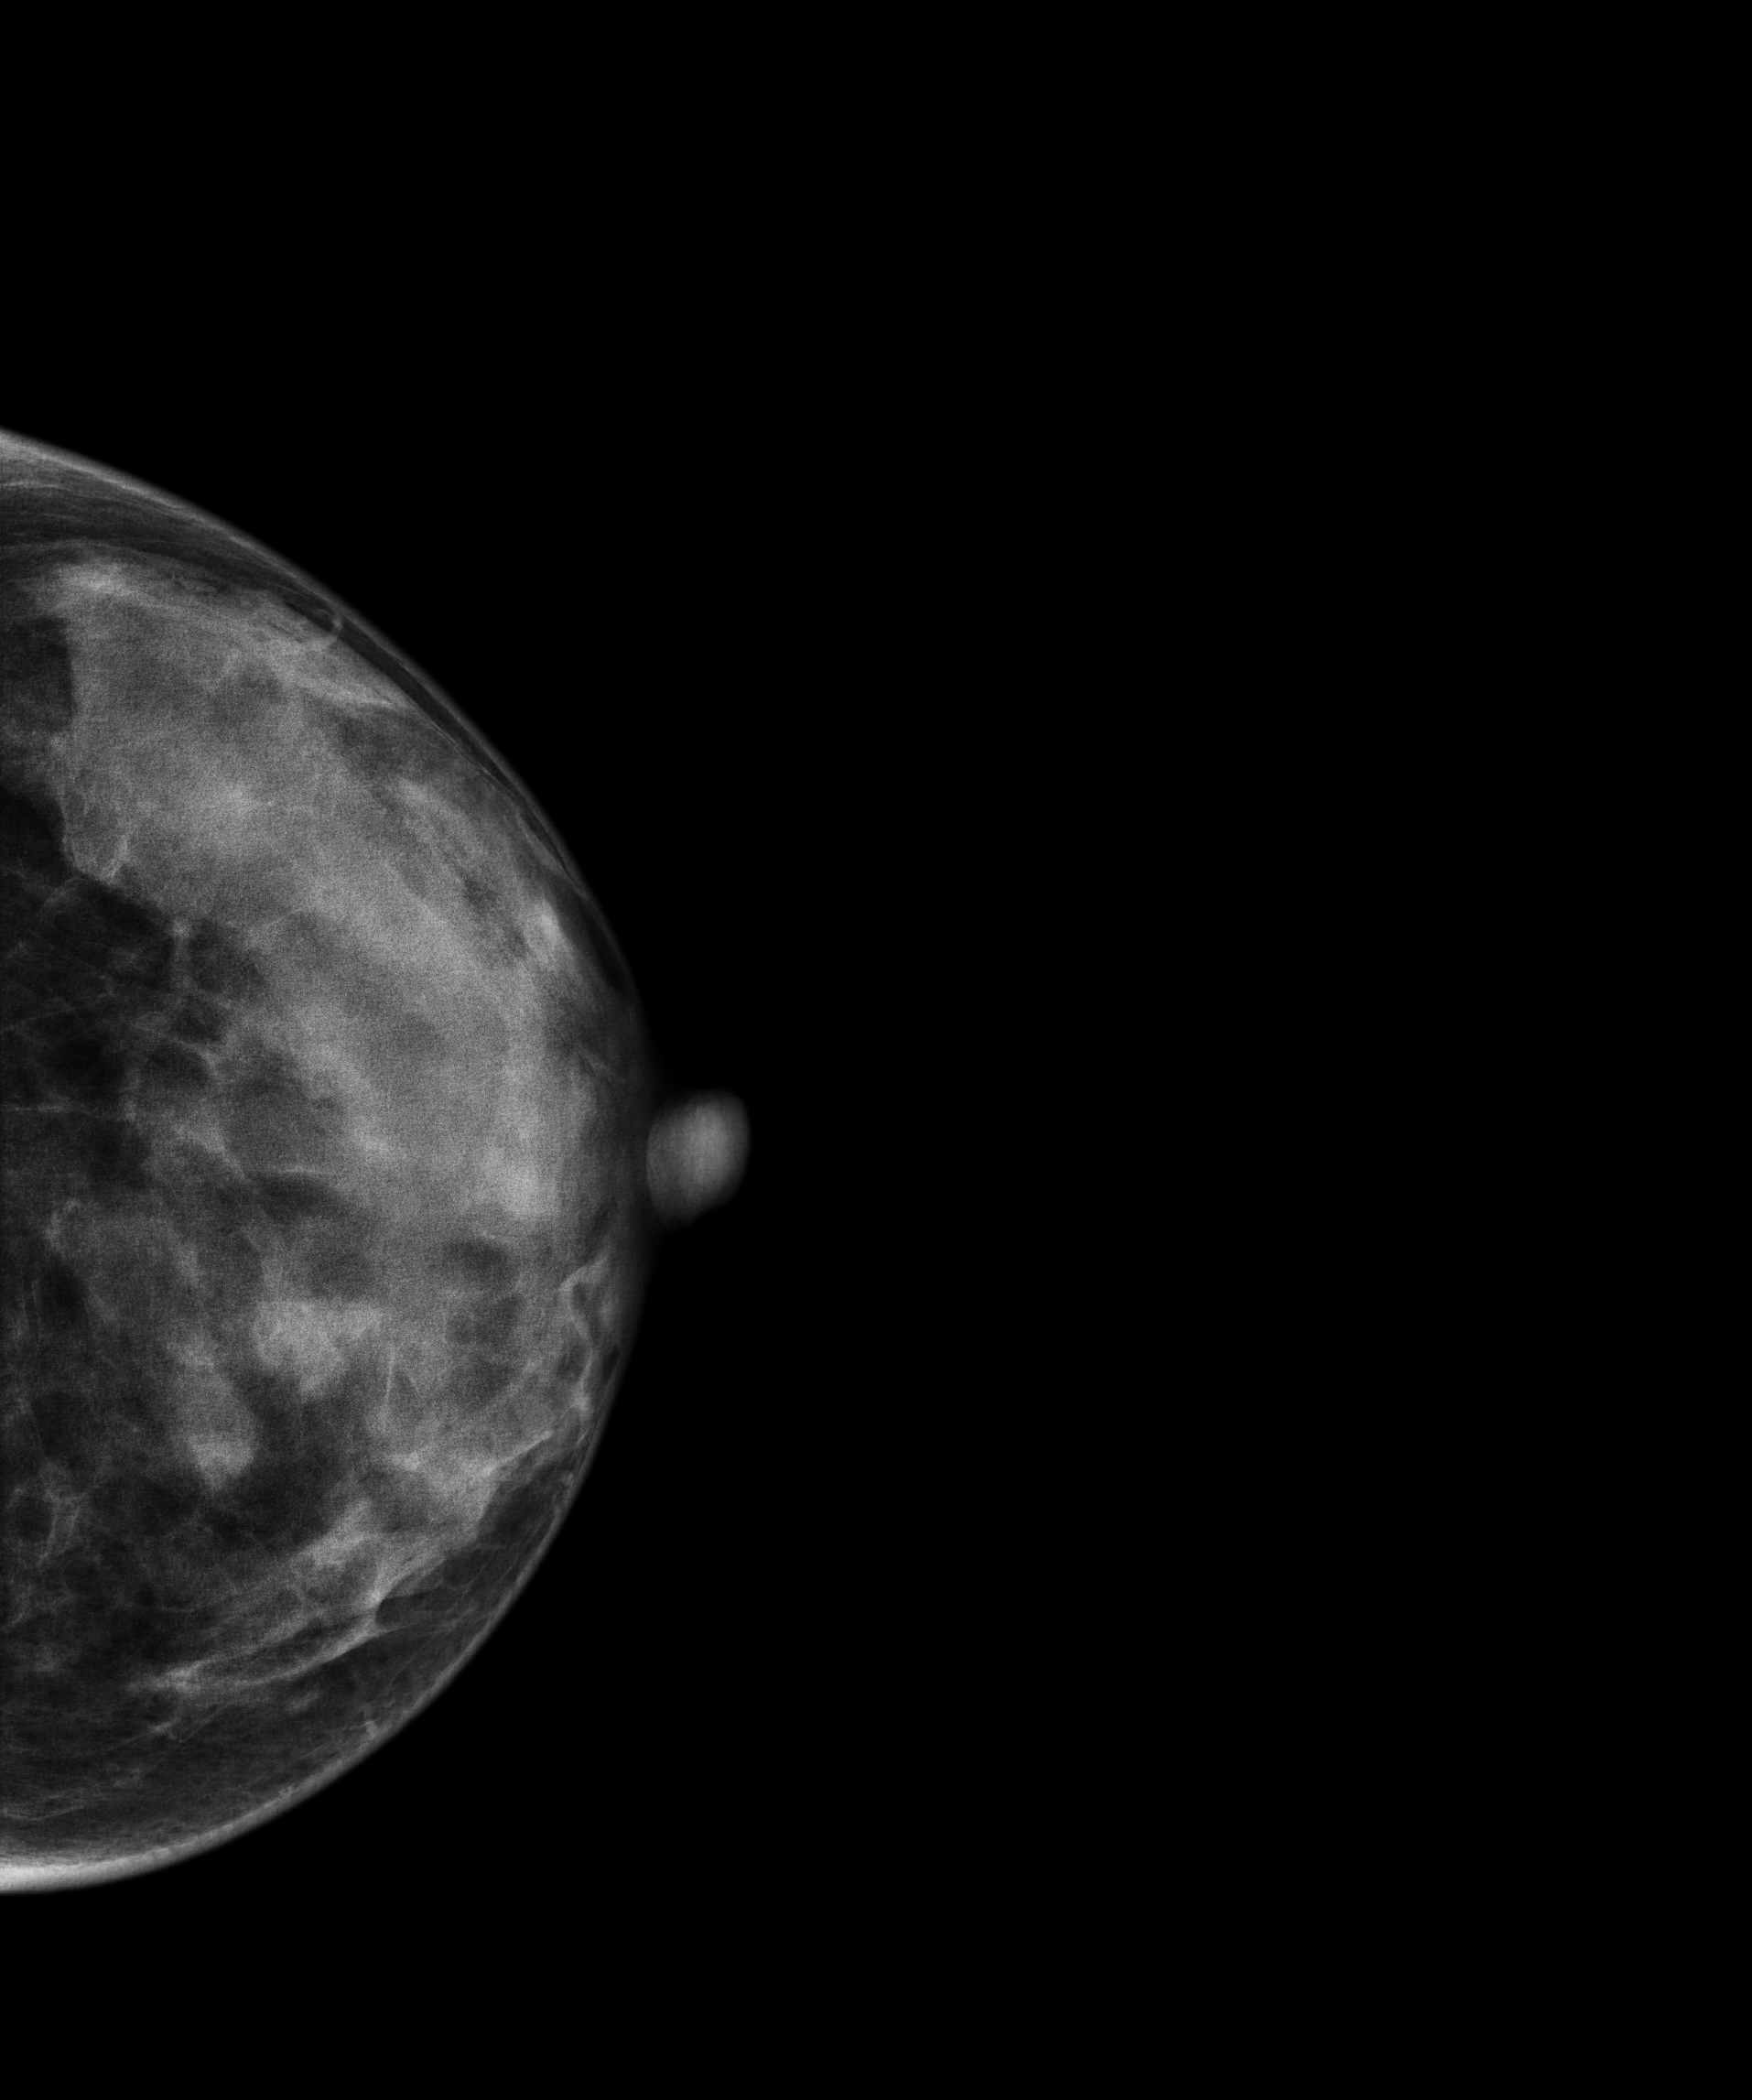
Digital mammography. Left breast, CC projection. 36-year-old patient.
Contralateral breast — no documented abnormality on this side.